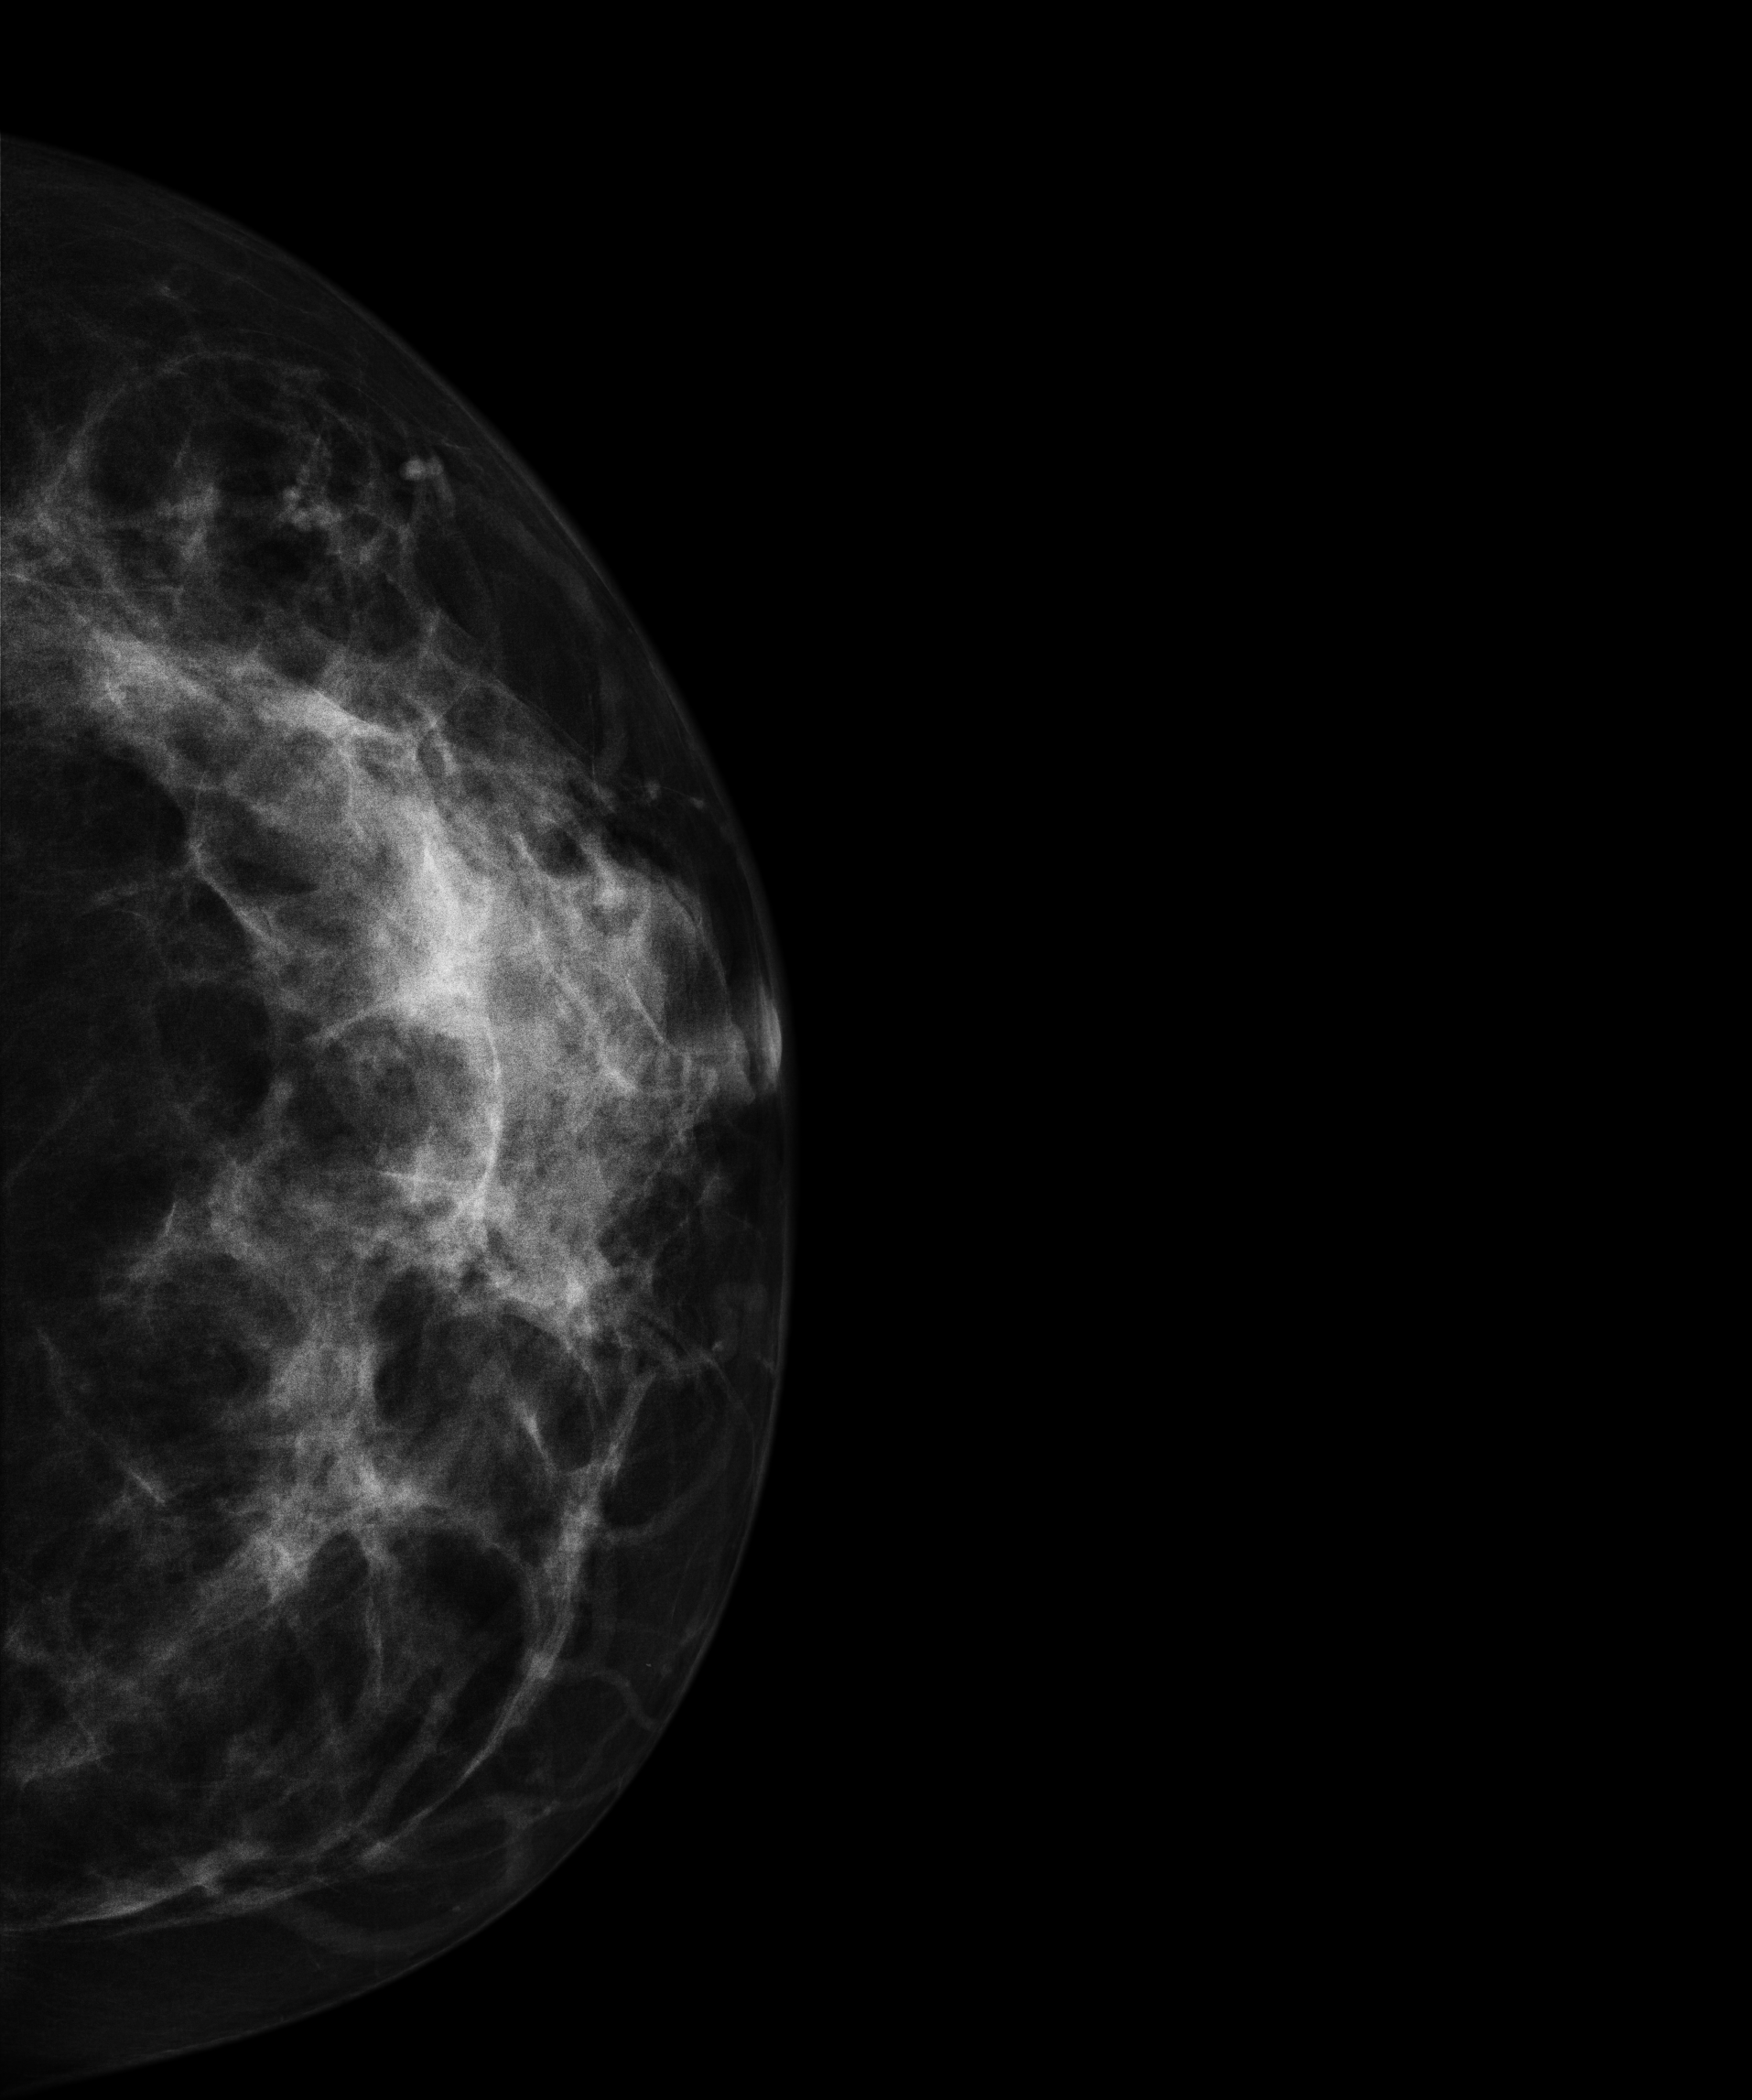
Mammogram — left cranio-caudal. 38 y/o patient.
This breast has a mass, biopsy-confirmed benign.